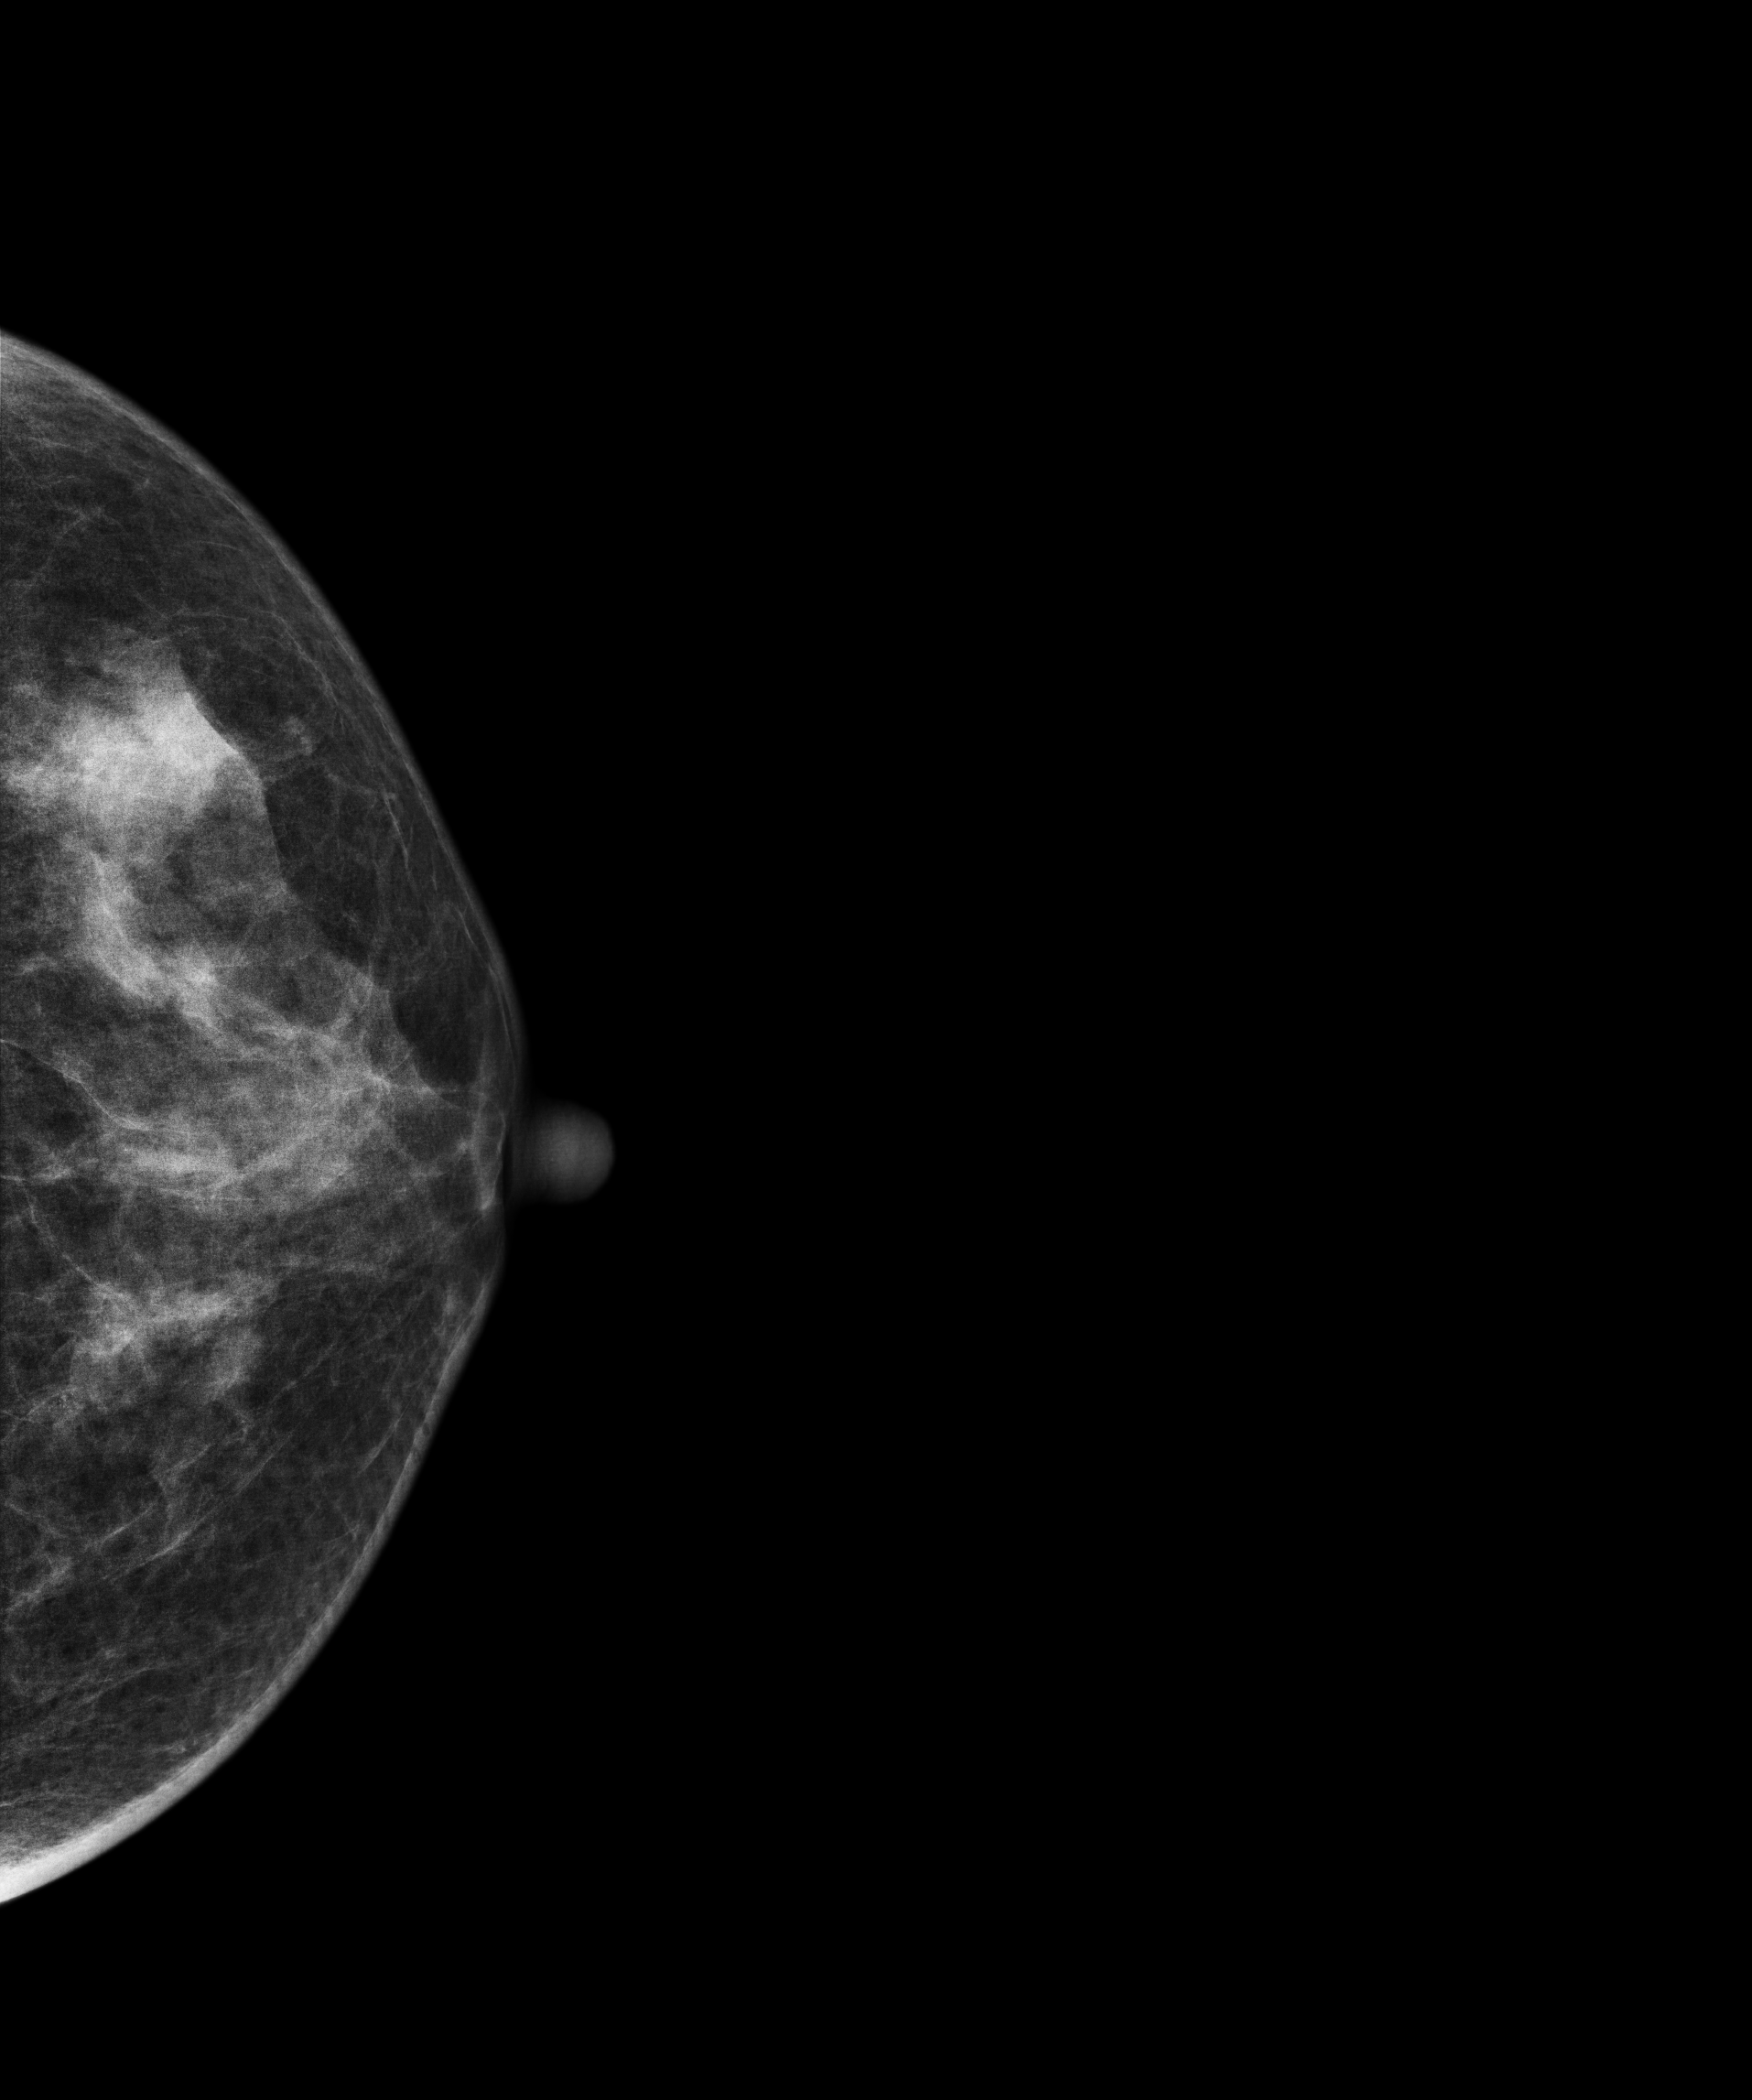
Mammogram, left breast, cranio-caudal view. 51 y/o patient.
This breast has a mass, histologically confirmed malignant. Molecular subtype: luminal B.